Cranio-caudal mammogram of the right breast. 45-year-old patient.
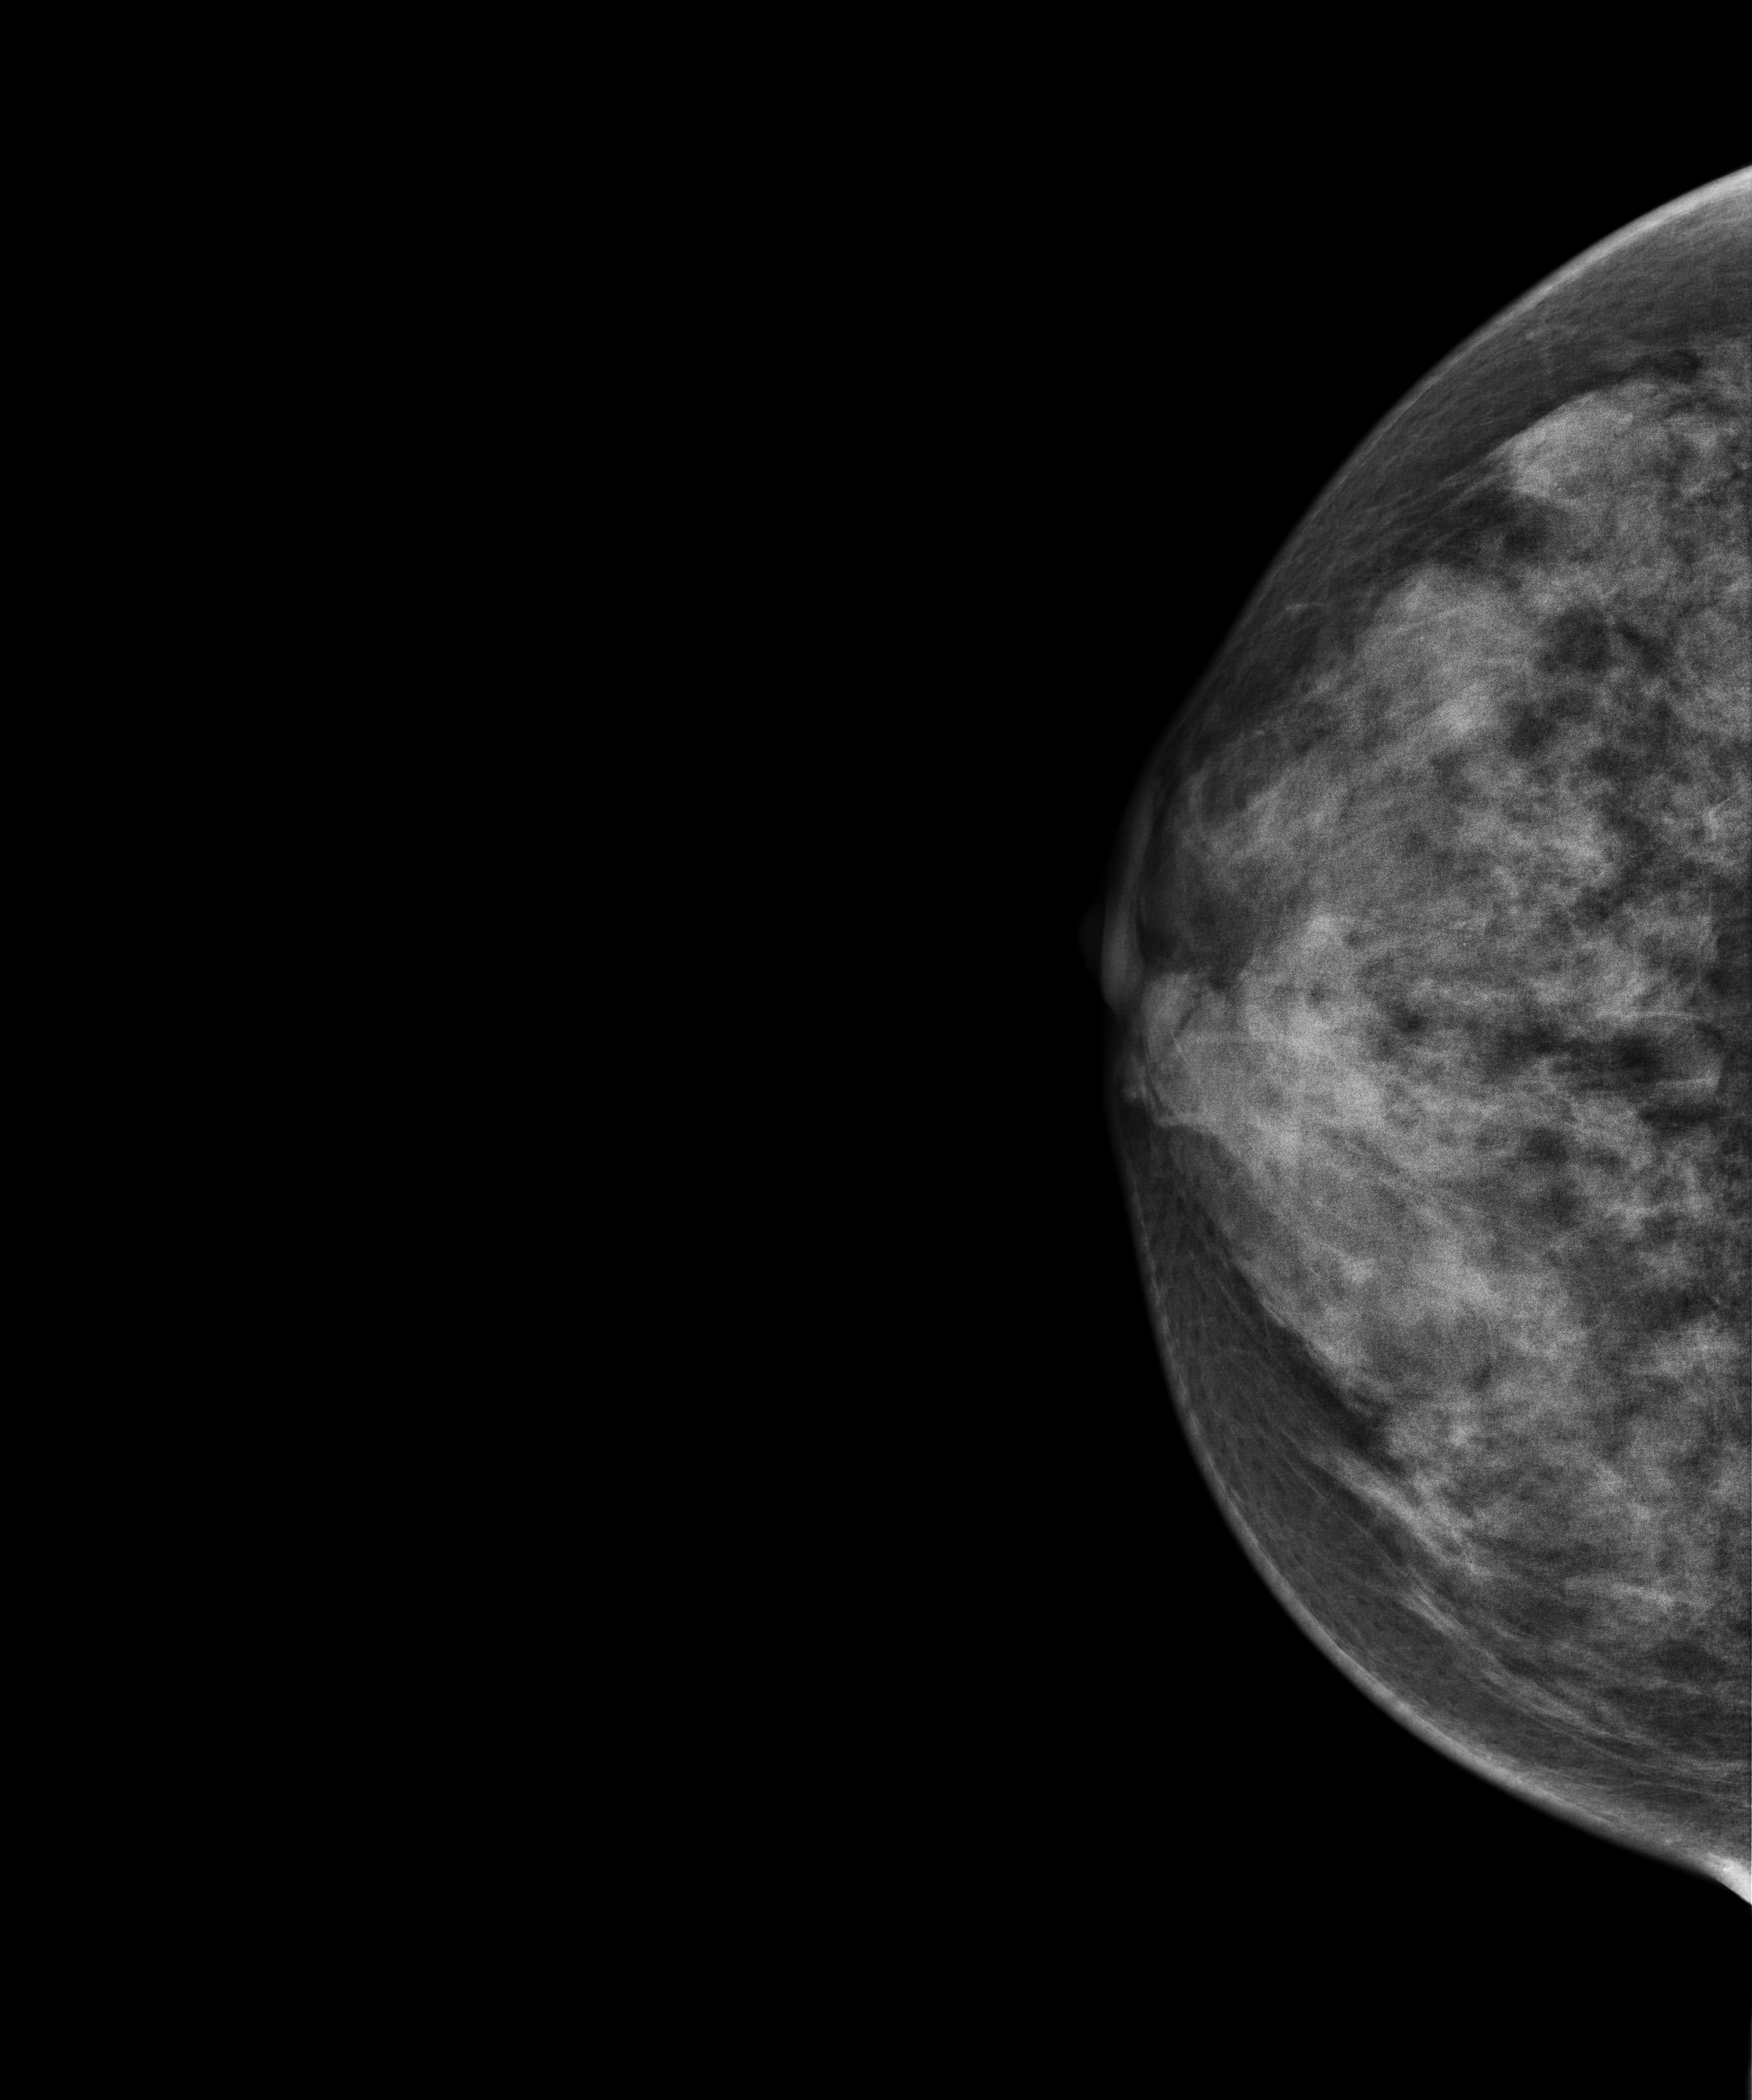
Contralateral breast — no documented abnormality on this side.